Mammogram — left MLO. 31-year-old patient.
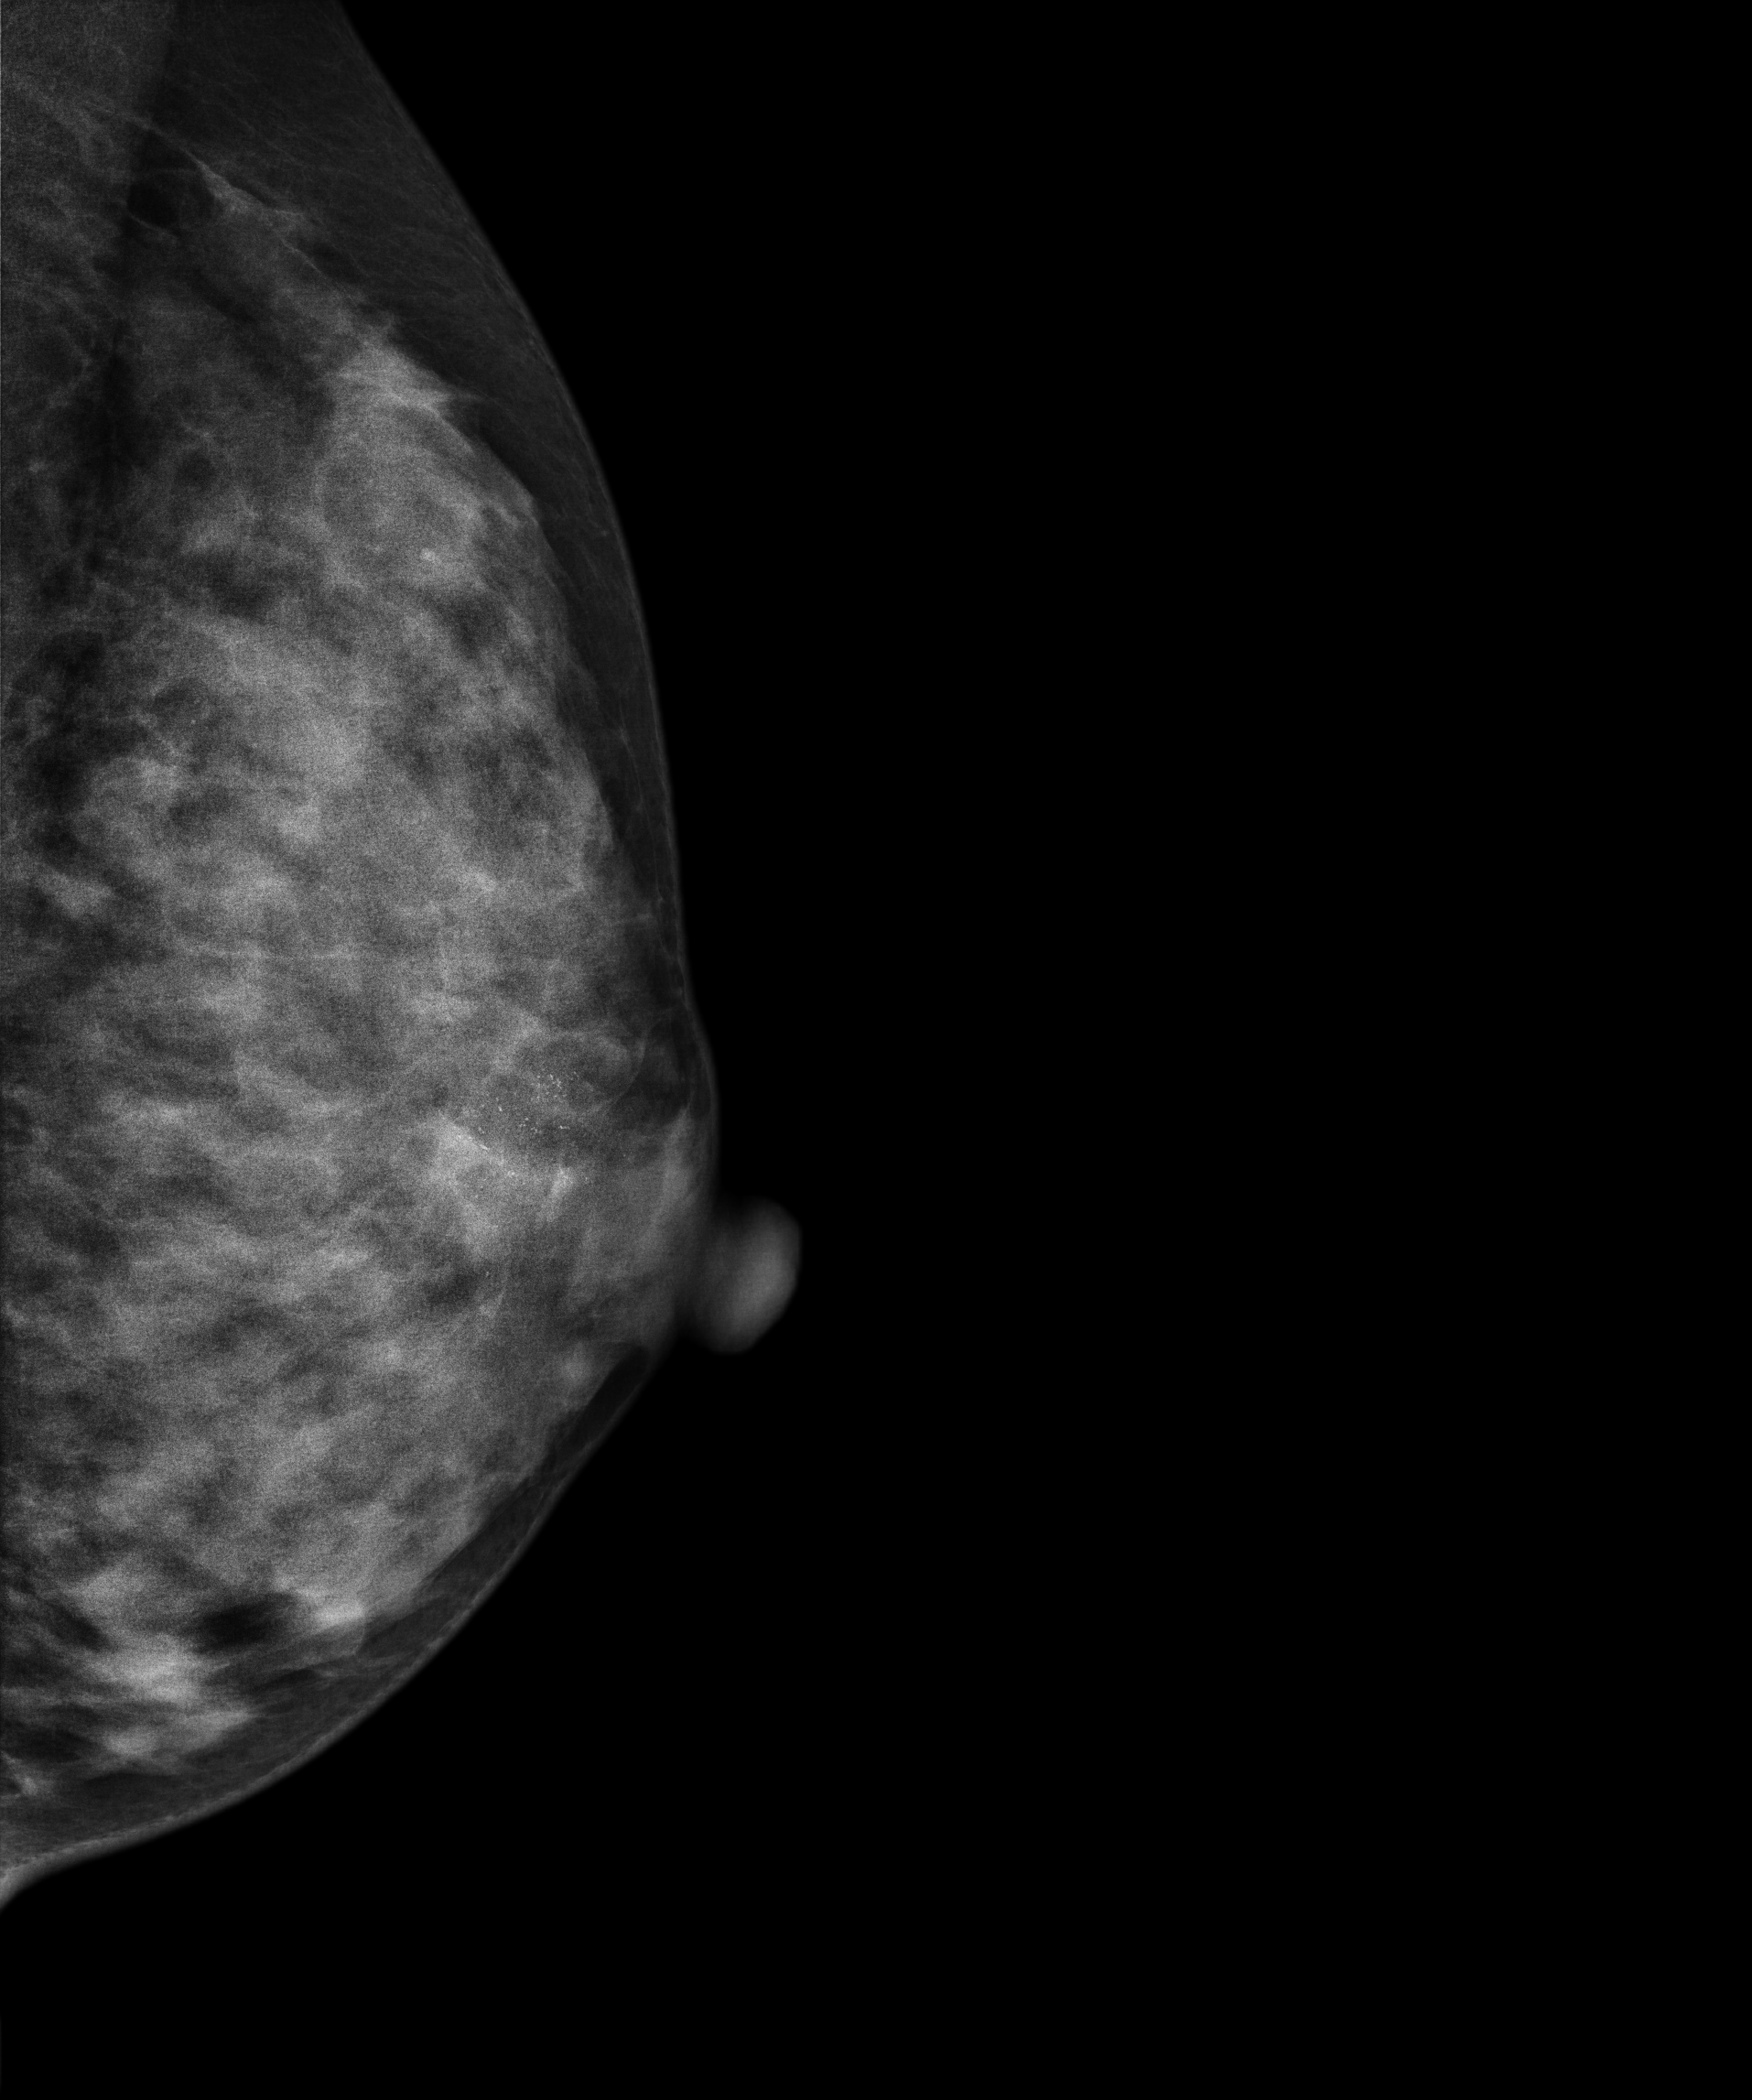
This breast has calcifications, biopsy-proven malignant.